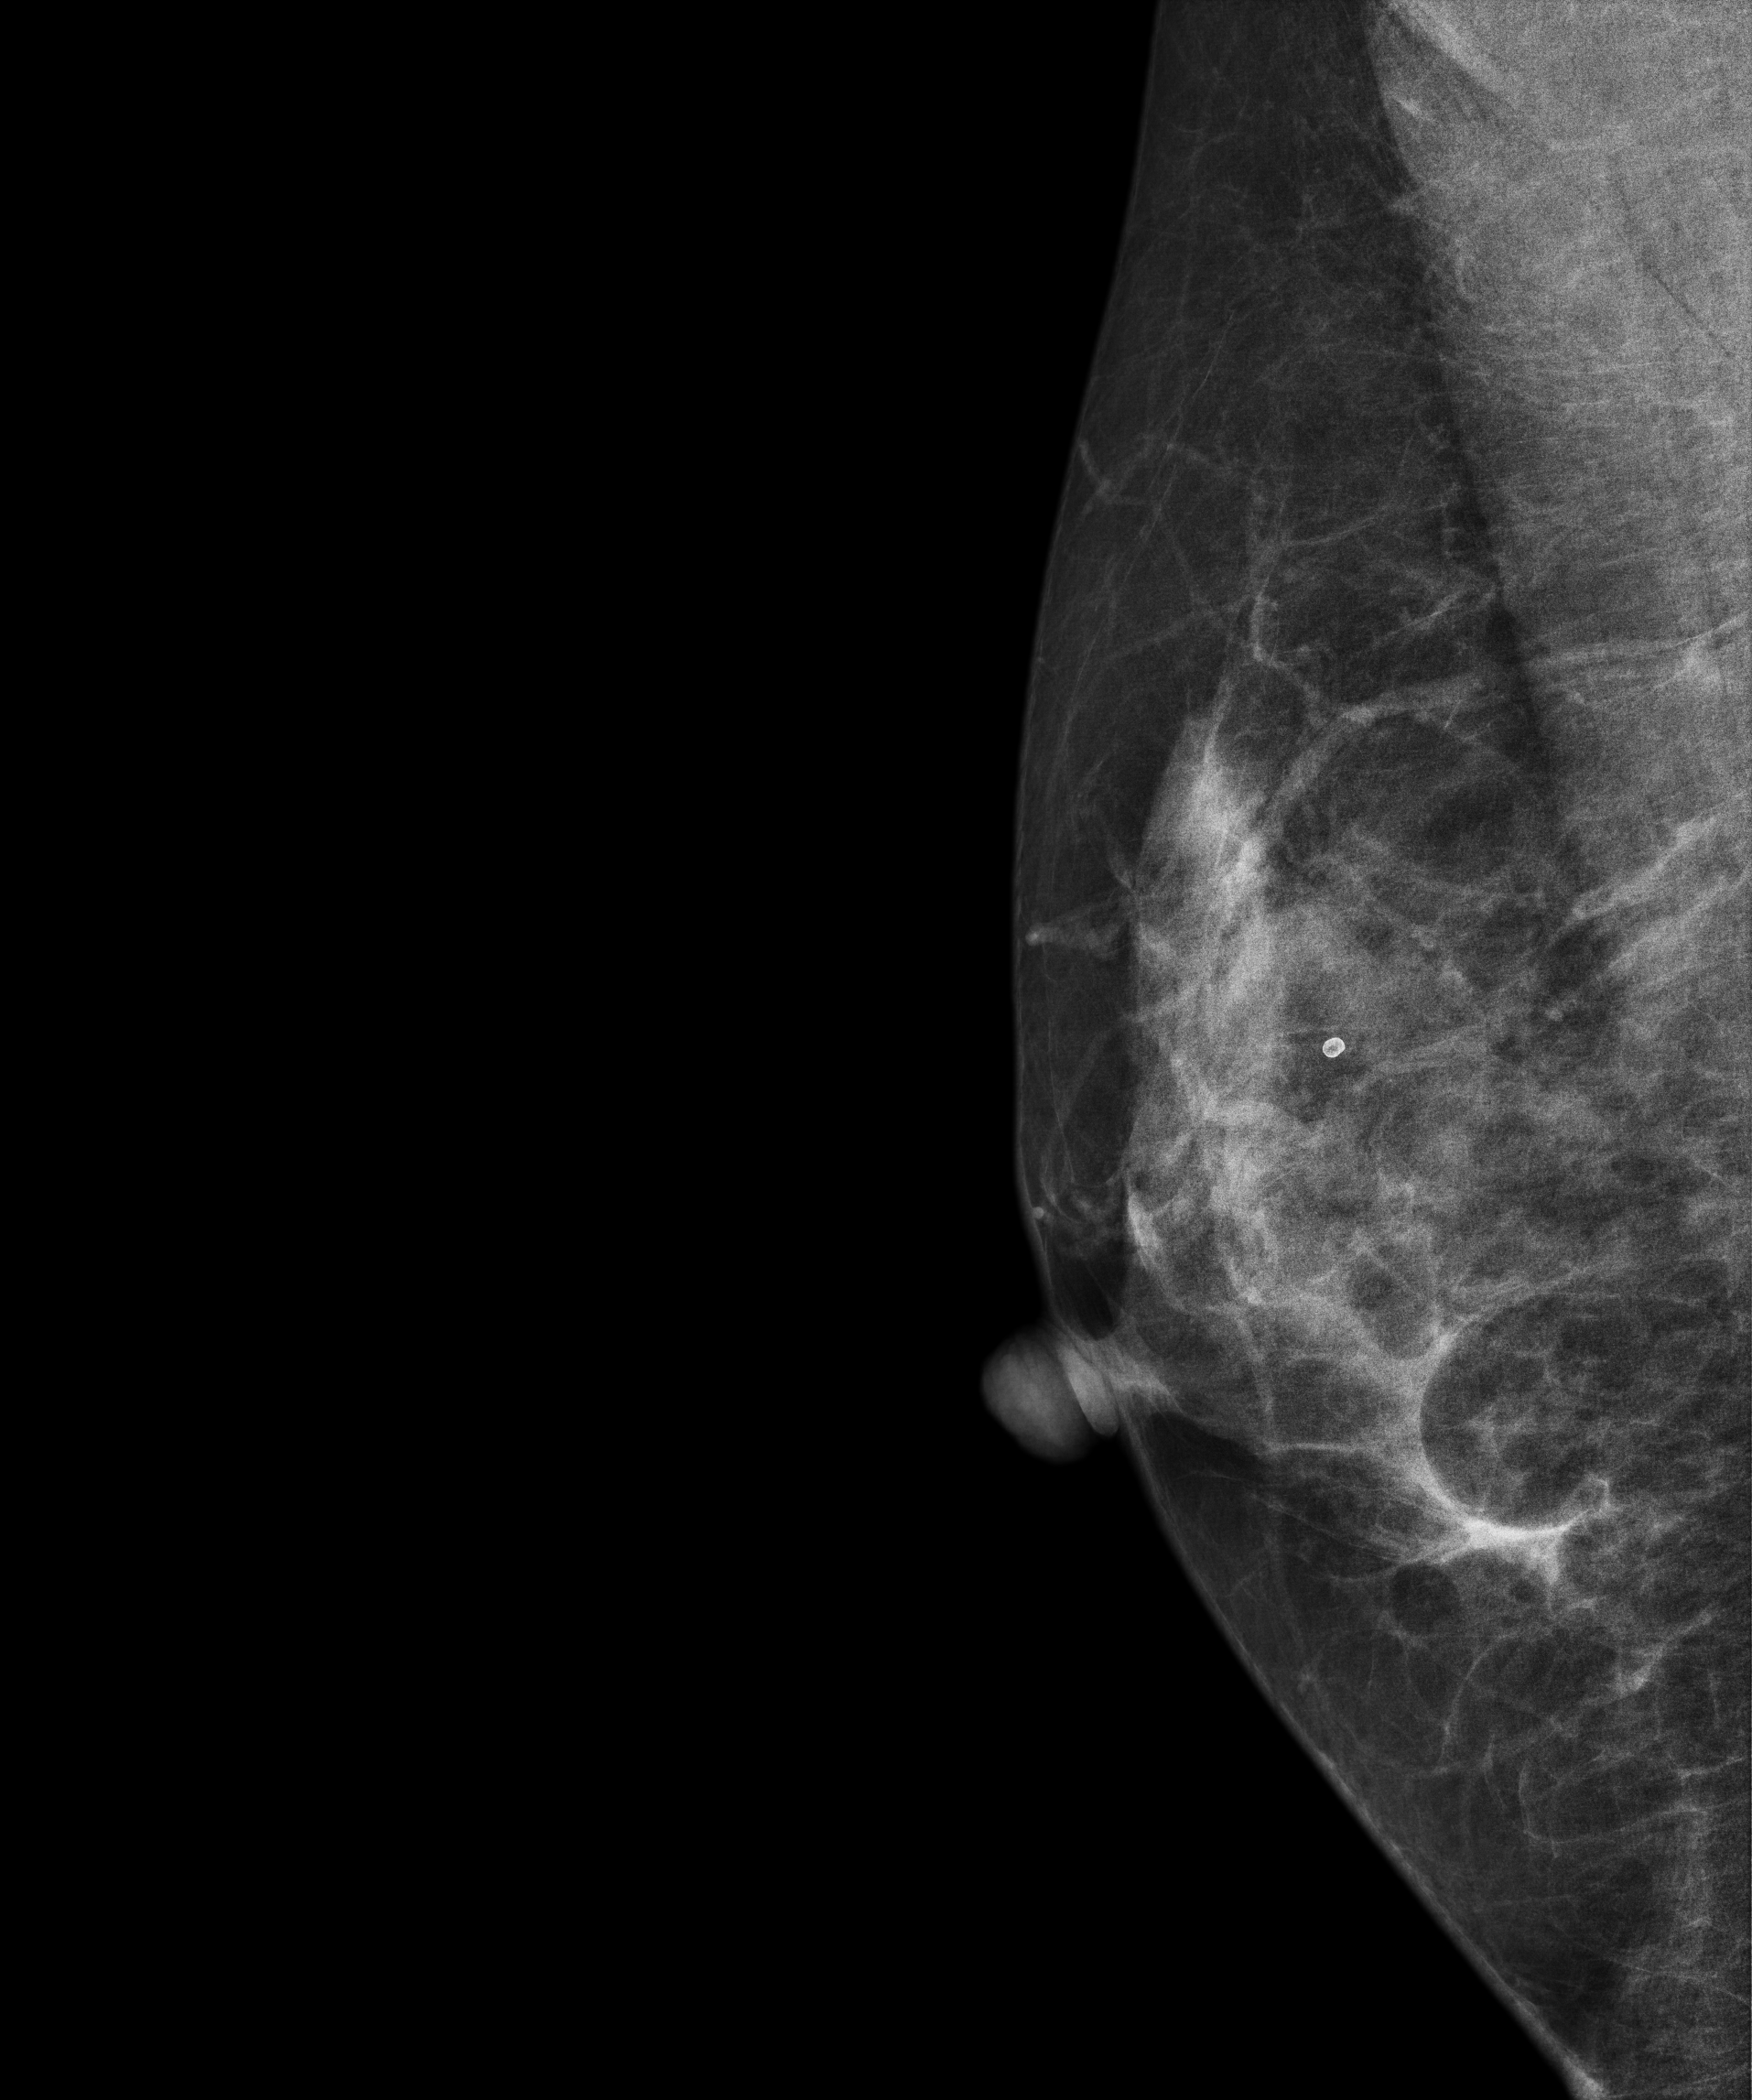
Right-breast mammogram, medio-lateral oblique. Patient age 47.
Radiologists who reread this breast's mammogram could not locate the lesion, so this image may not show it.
This breast has calcifications, histologically confirmed benign.